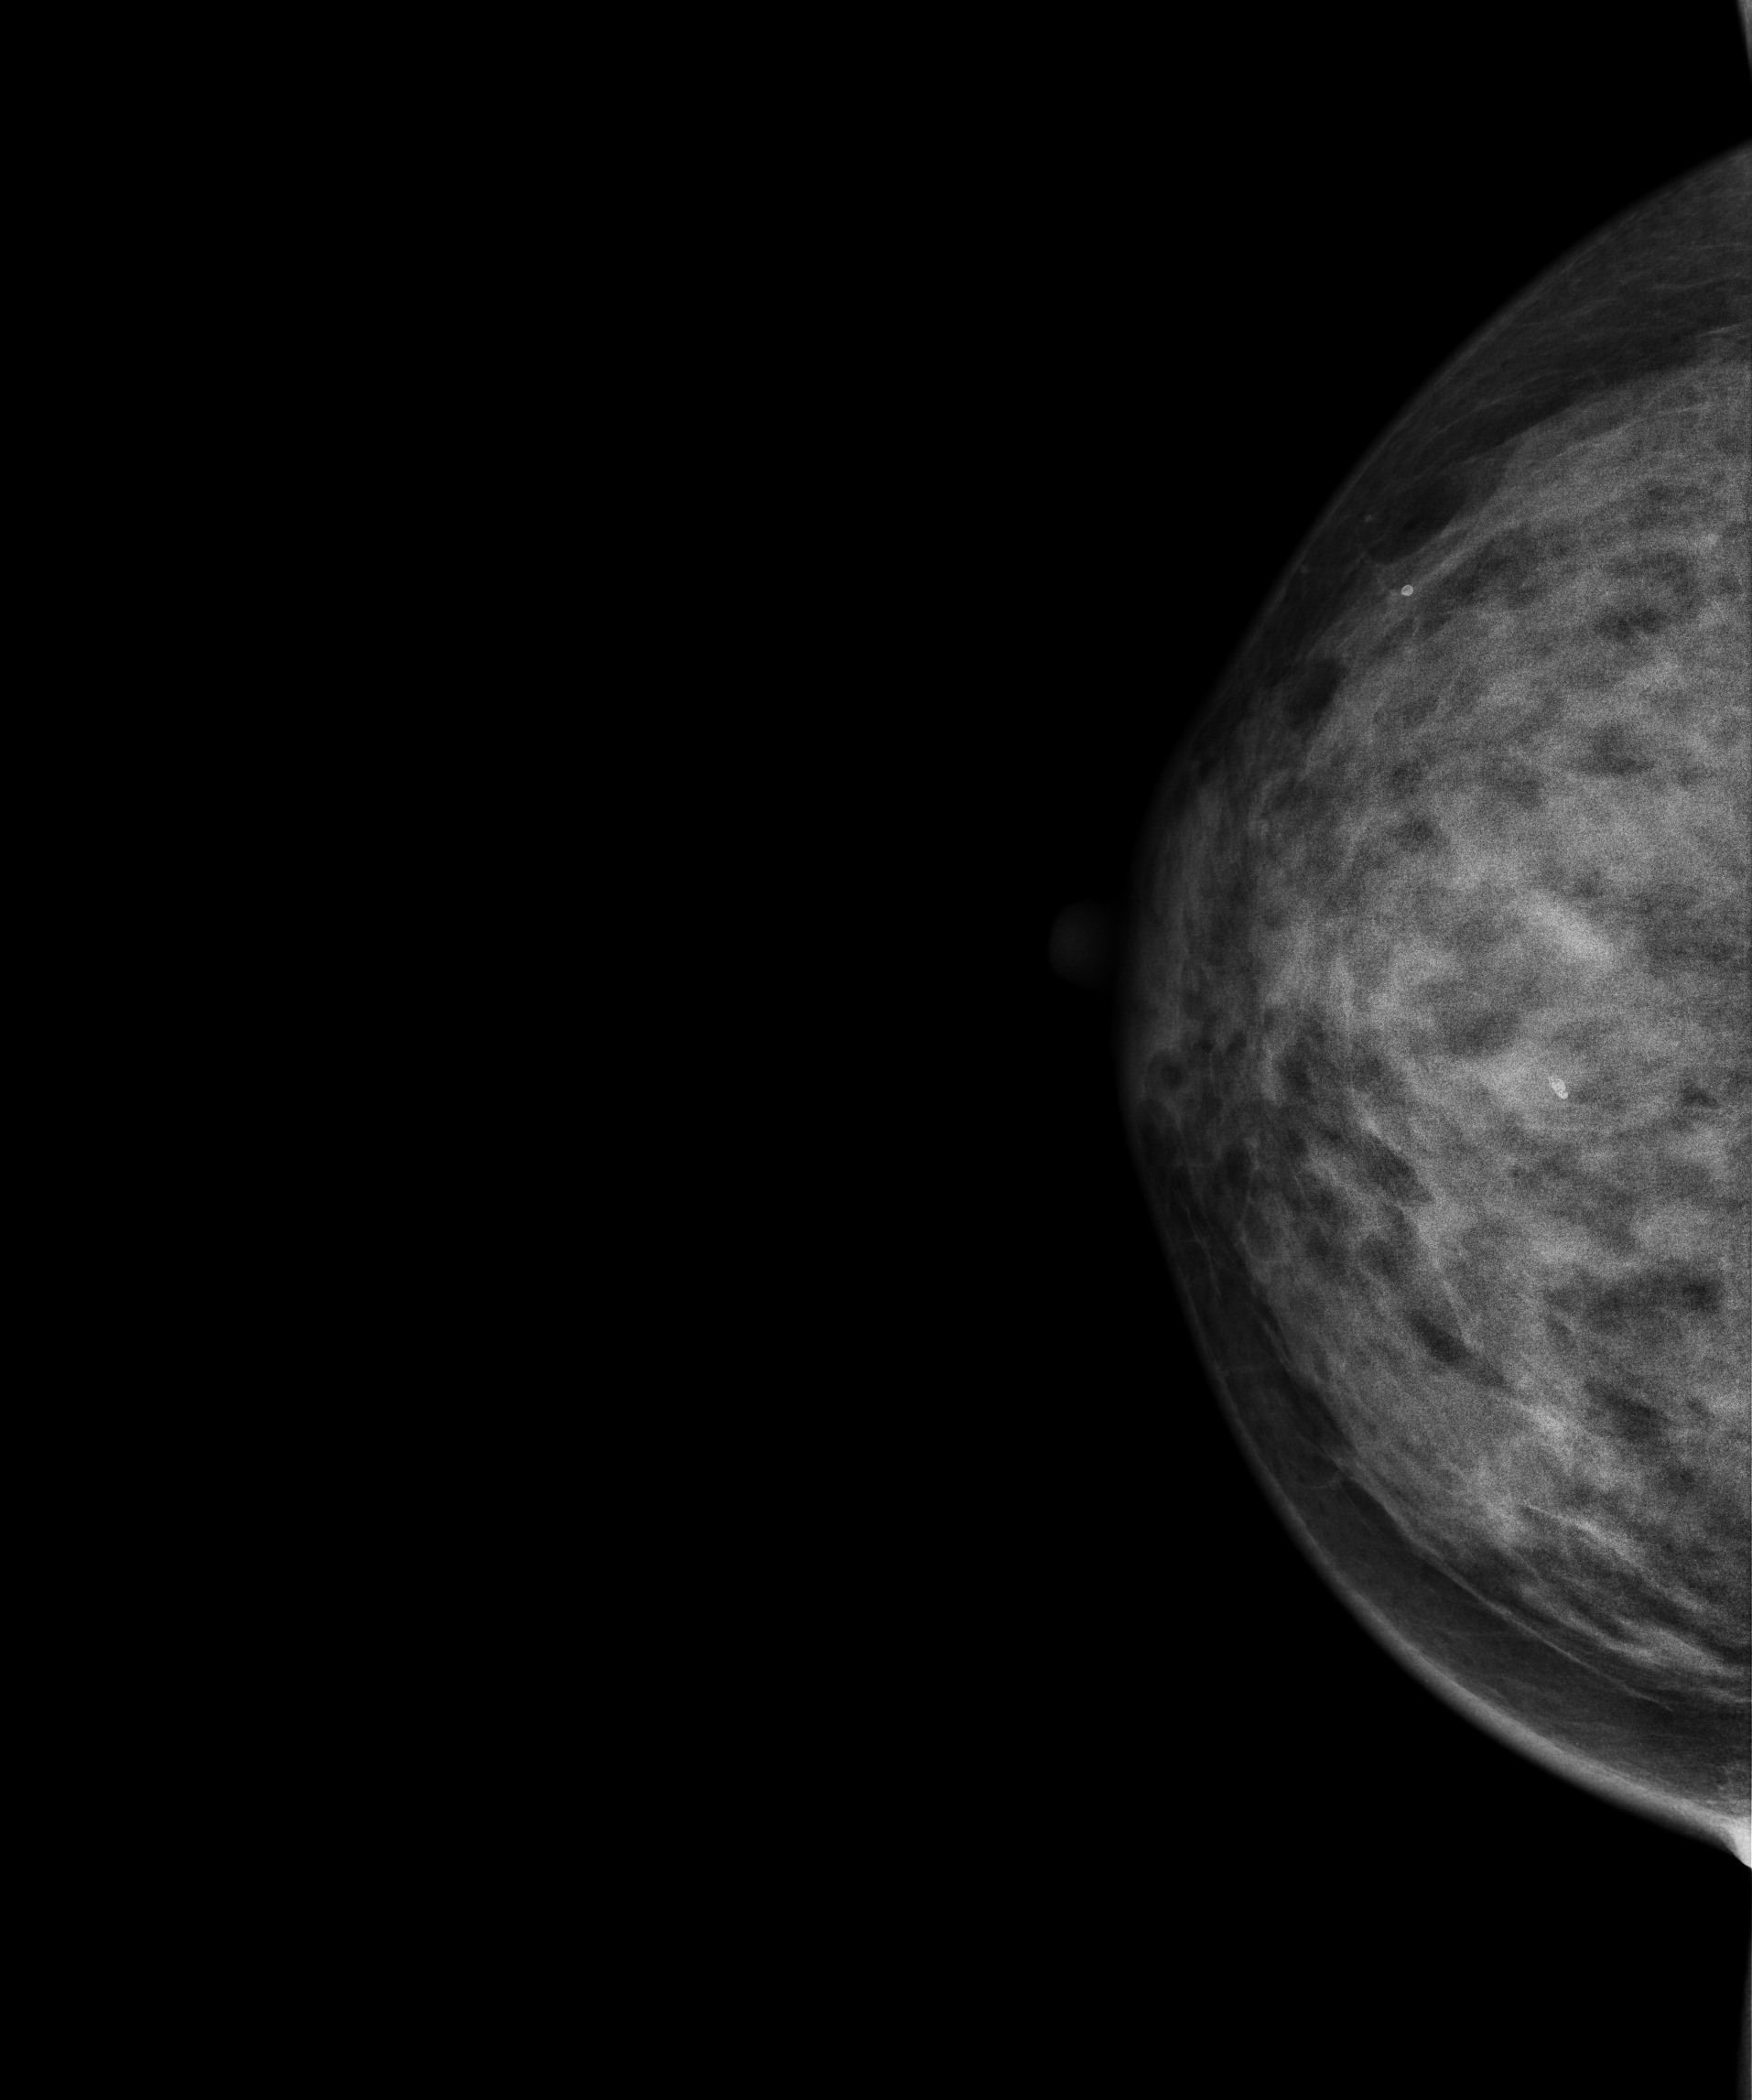
Cranio-caudal mammogram of the right breast. 50 y/o patient.
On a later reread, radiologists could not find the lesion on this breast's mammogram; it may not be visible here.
This breast has a mass, histologically confirmed malignant.